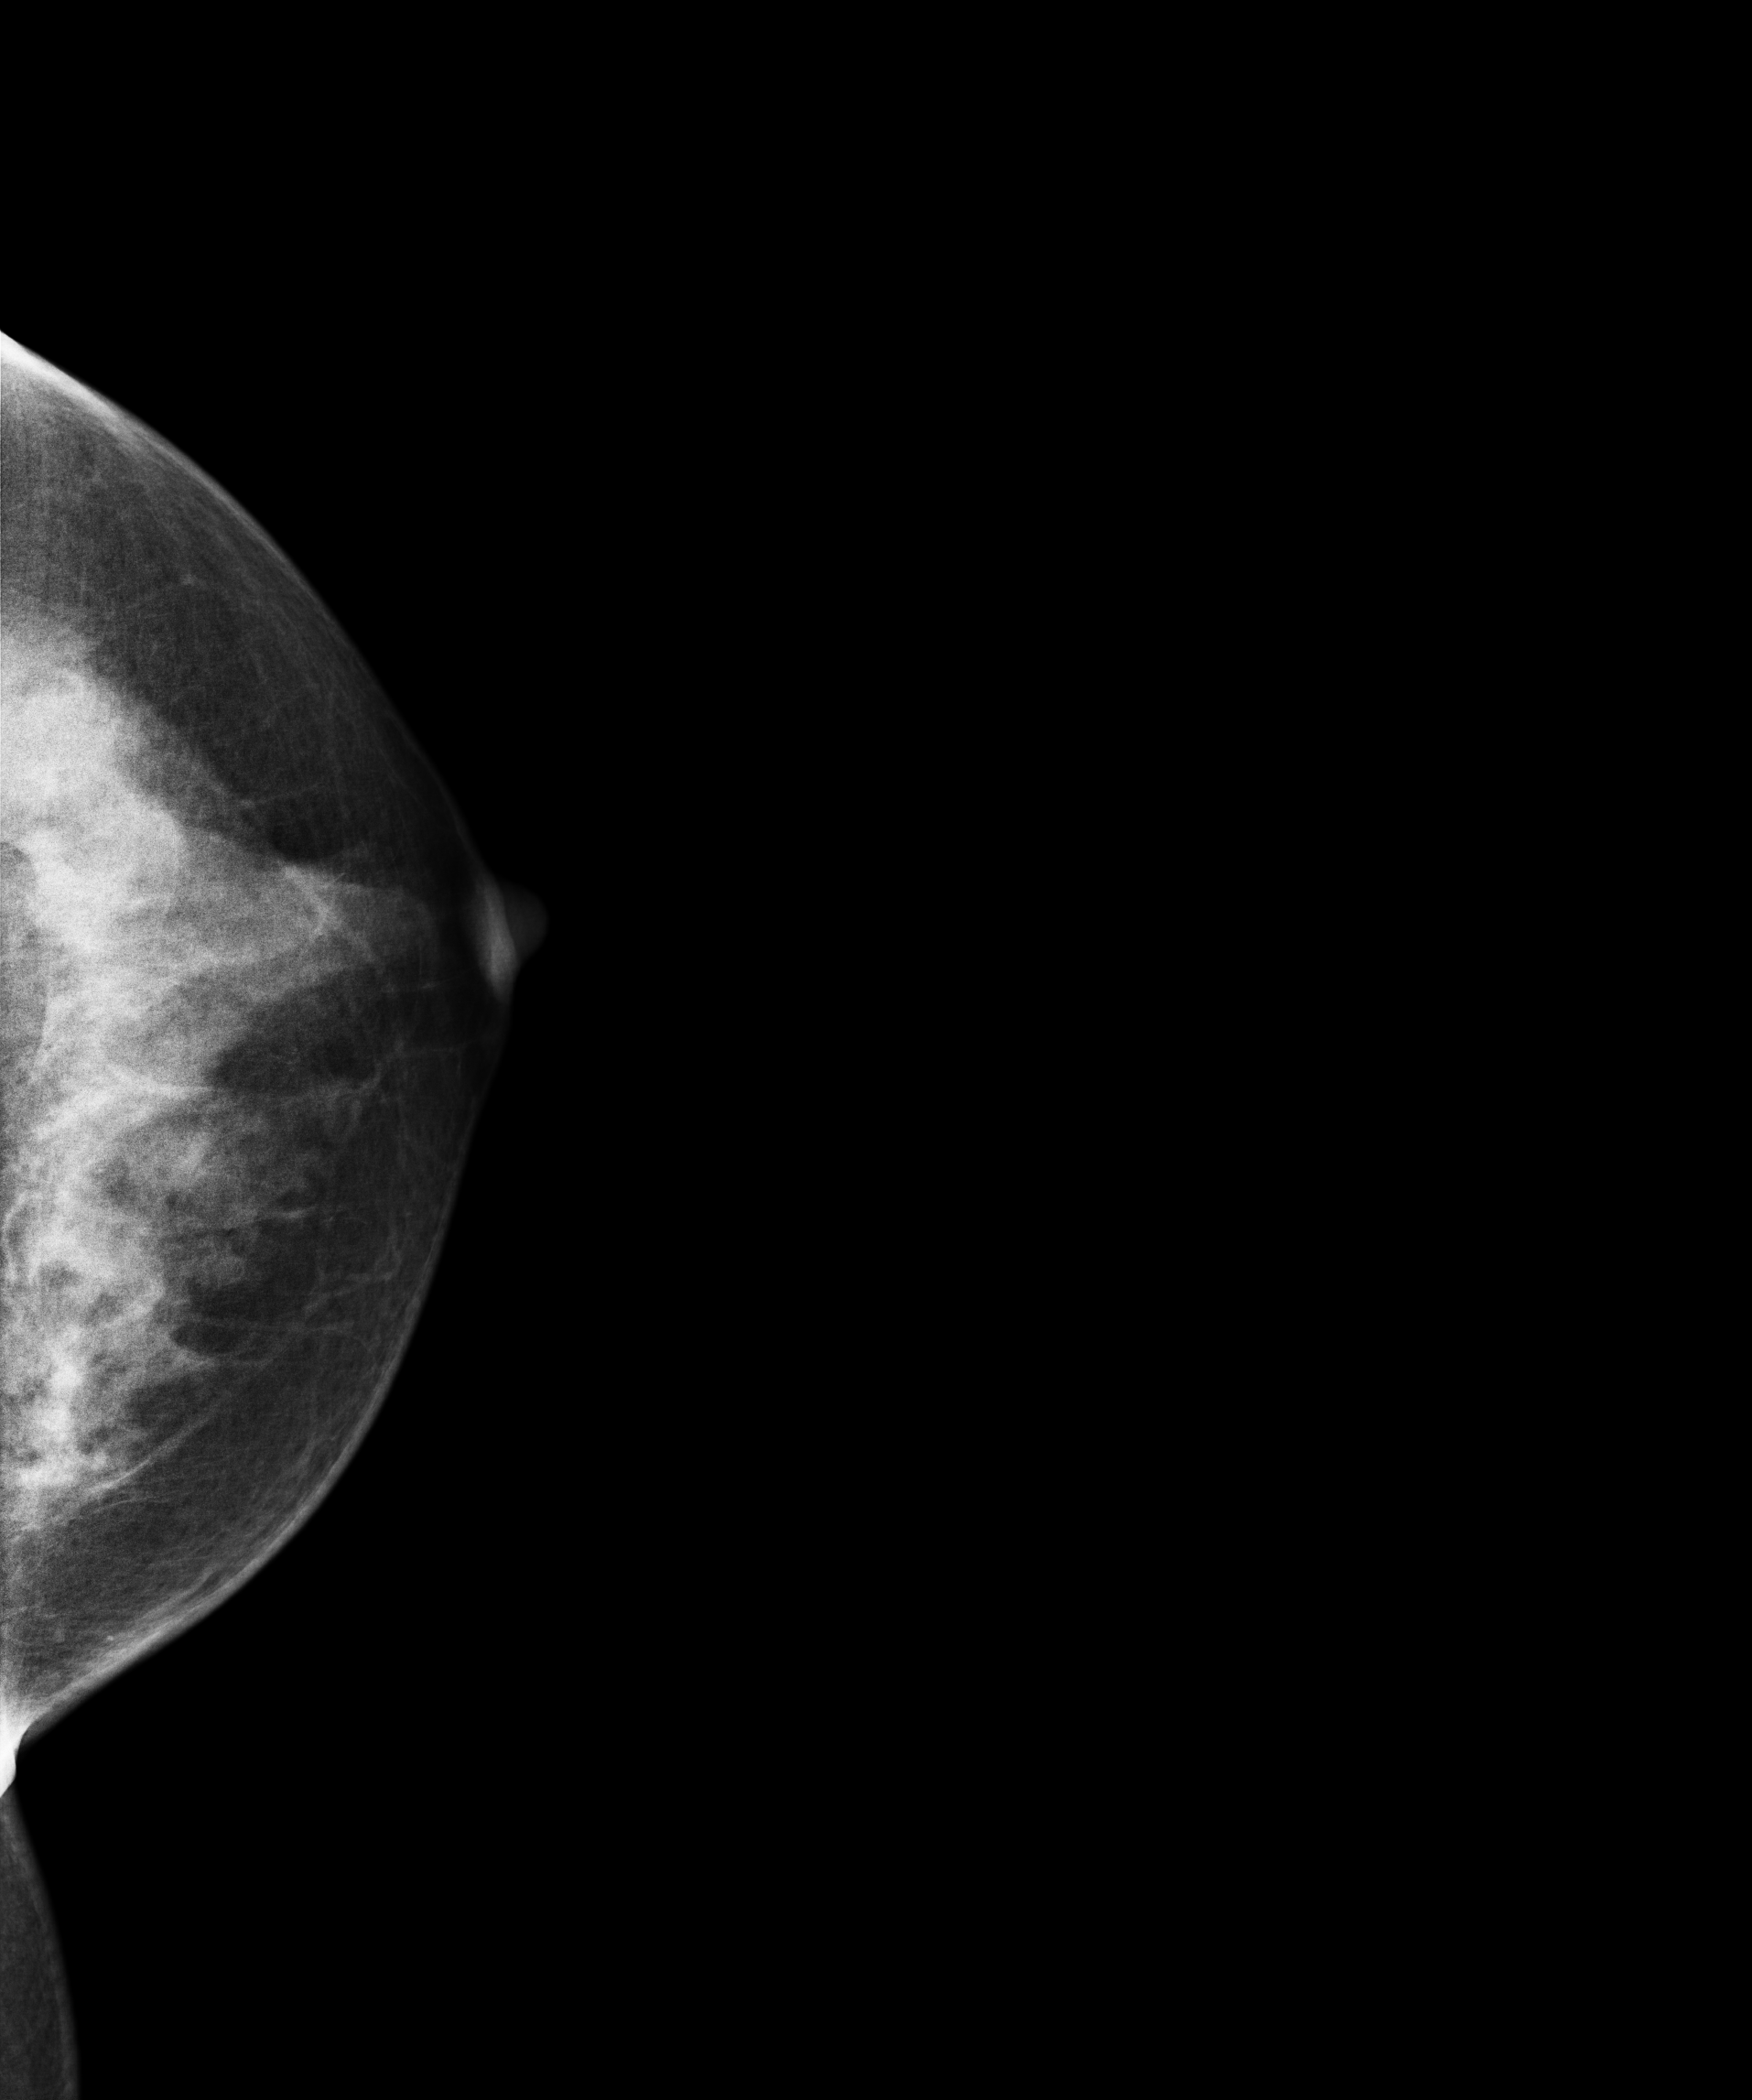
Digital mammography. Left breast, CC projection. 39-year-old patient.
Contralateral breast — no documented abnormality on this side.